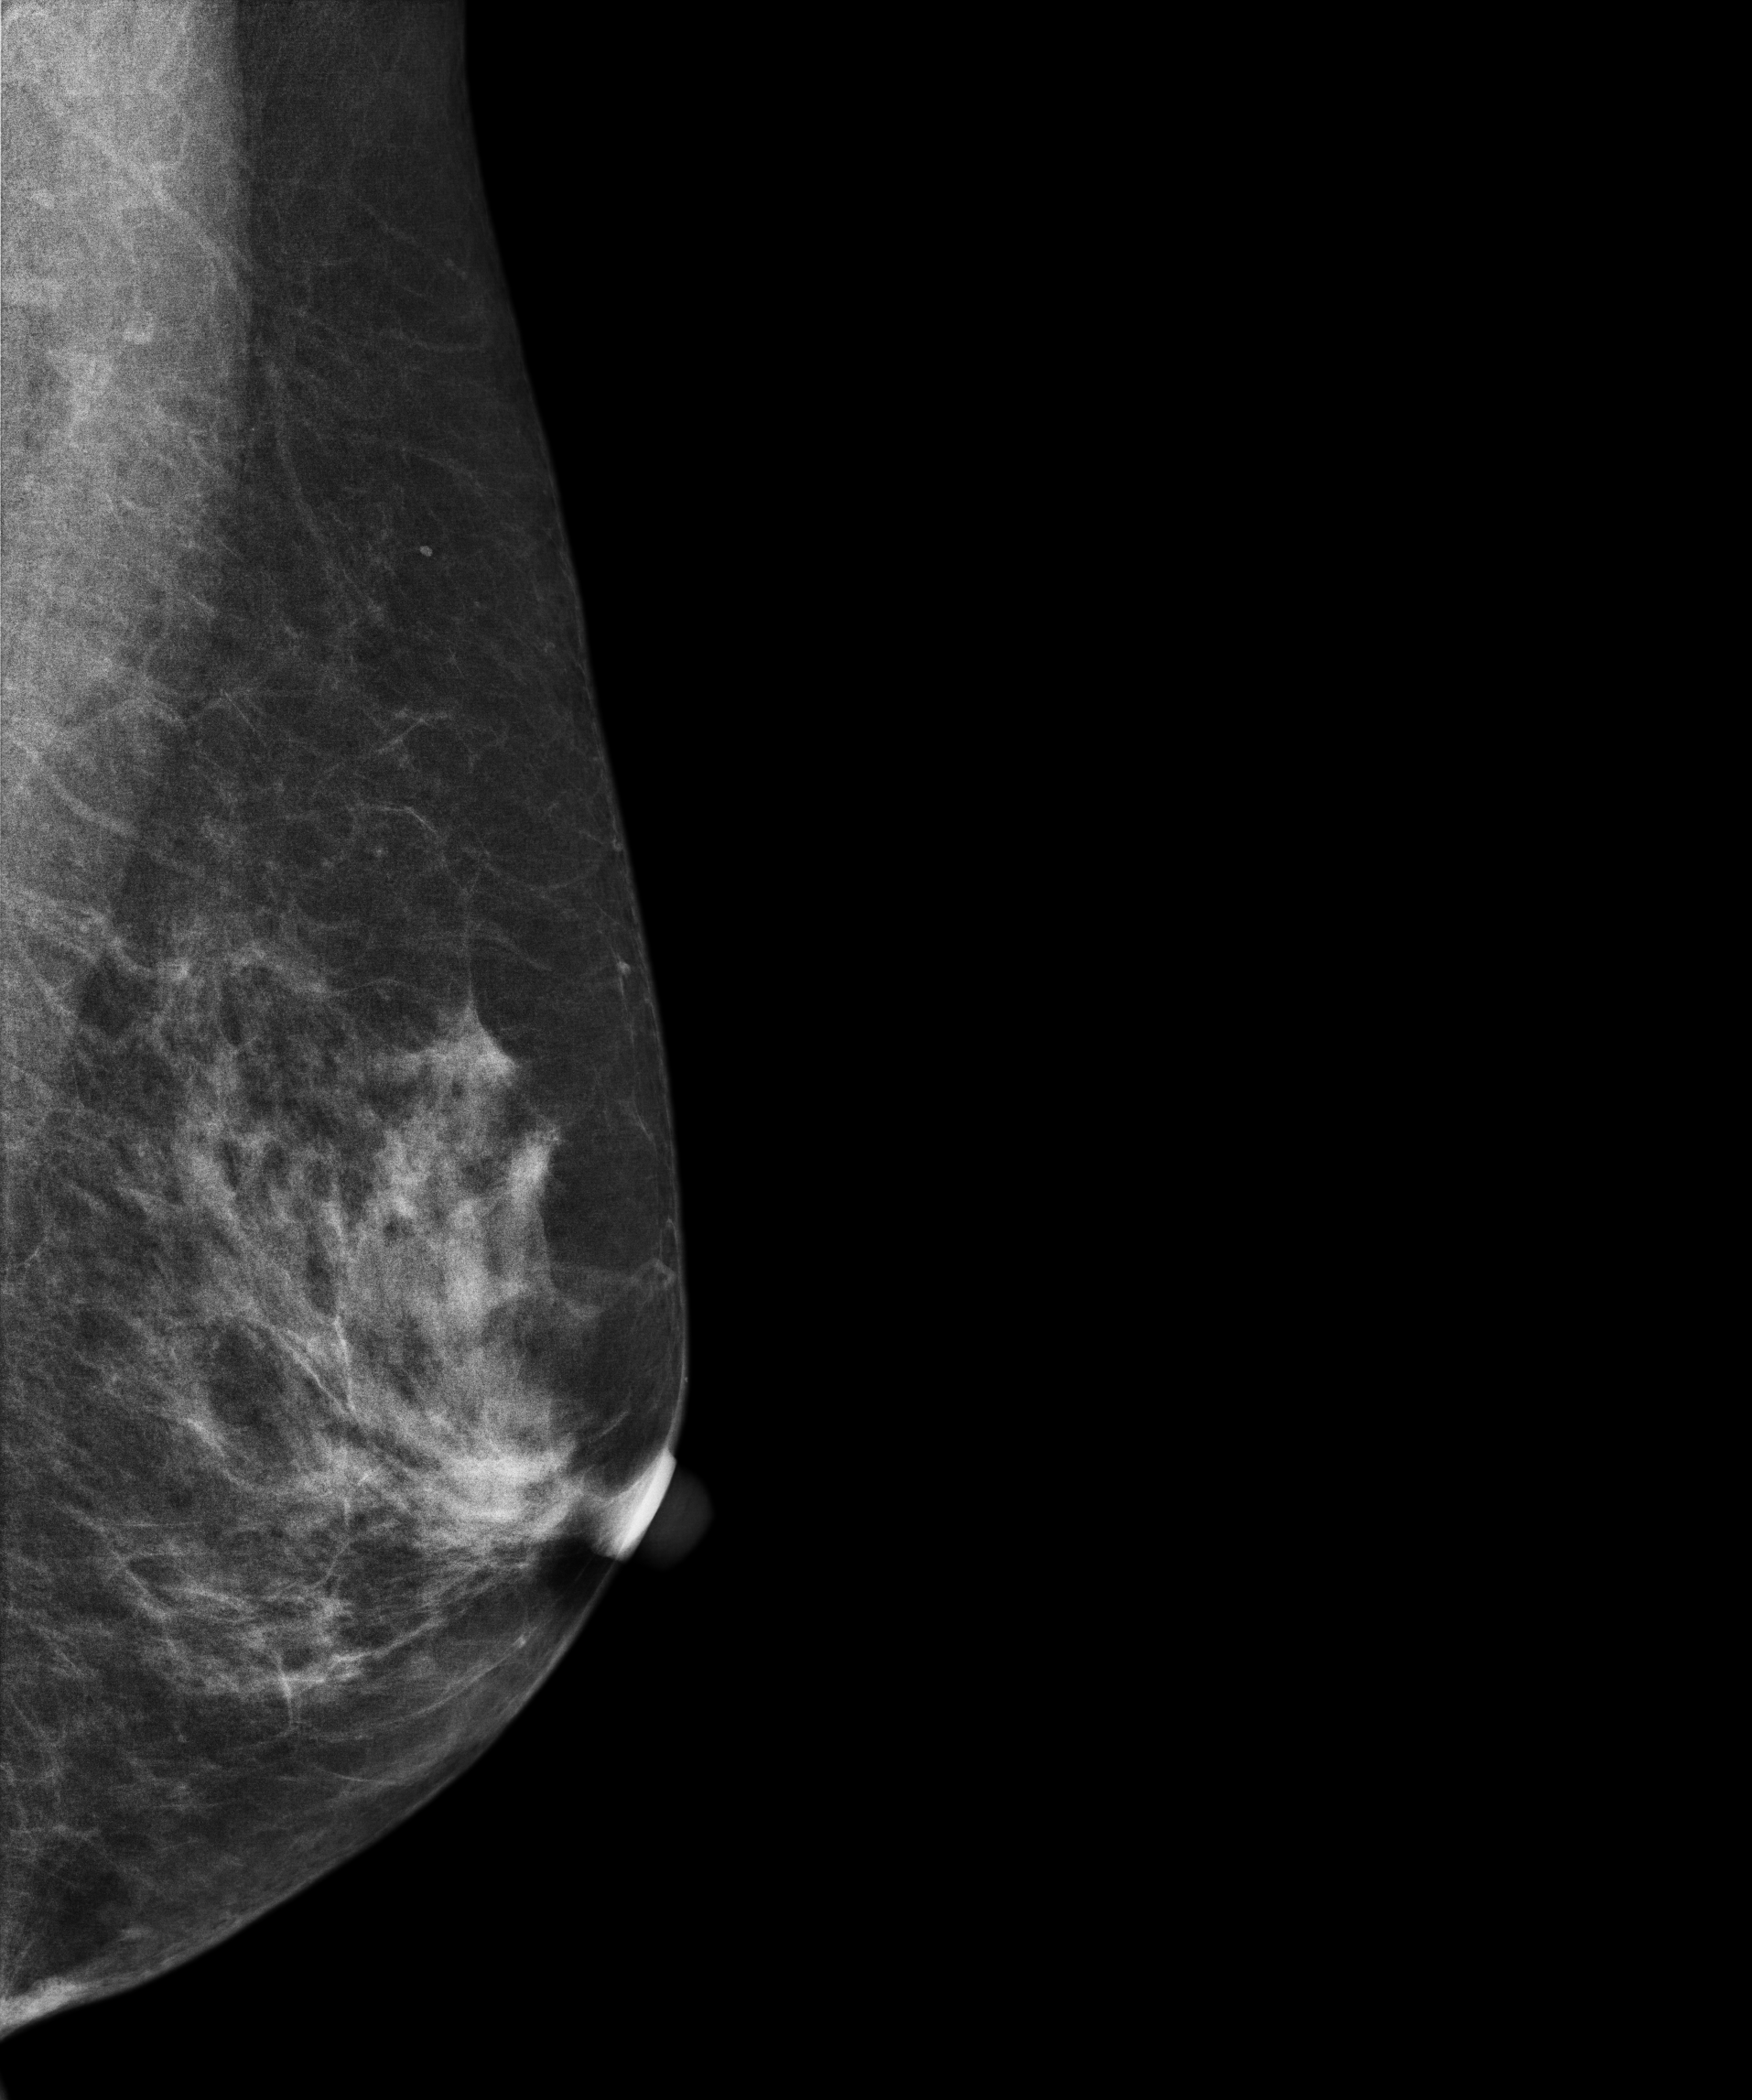
Medio-lateral oblique mammogram of the left breast. 68 y/o patient.
Contralateral breast — no documented abnormality on this side.